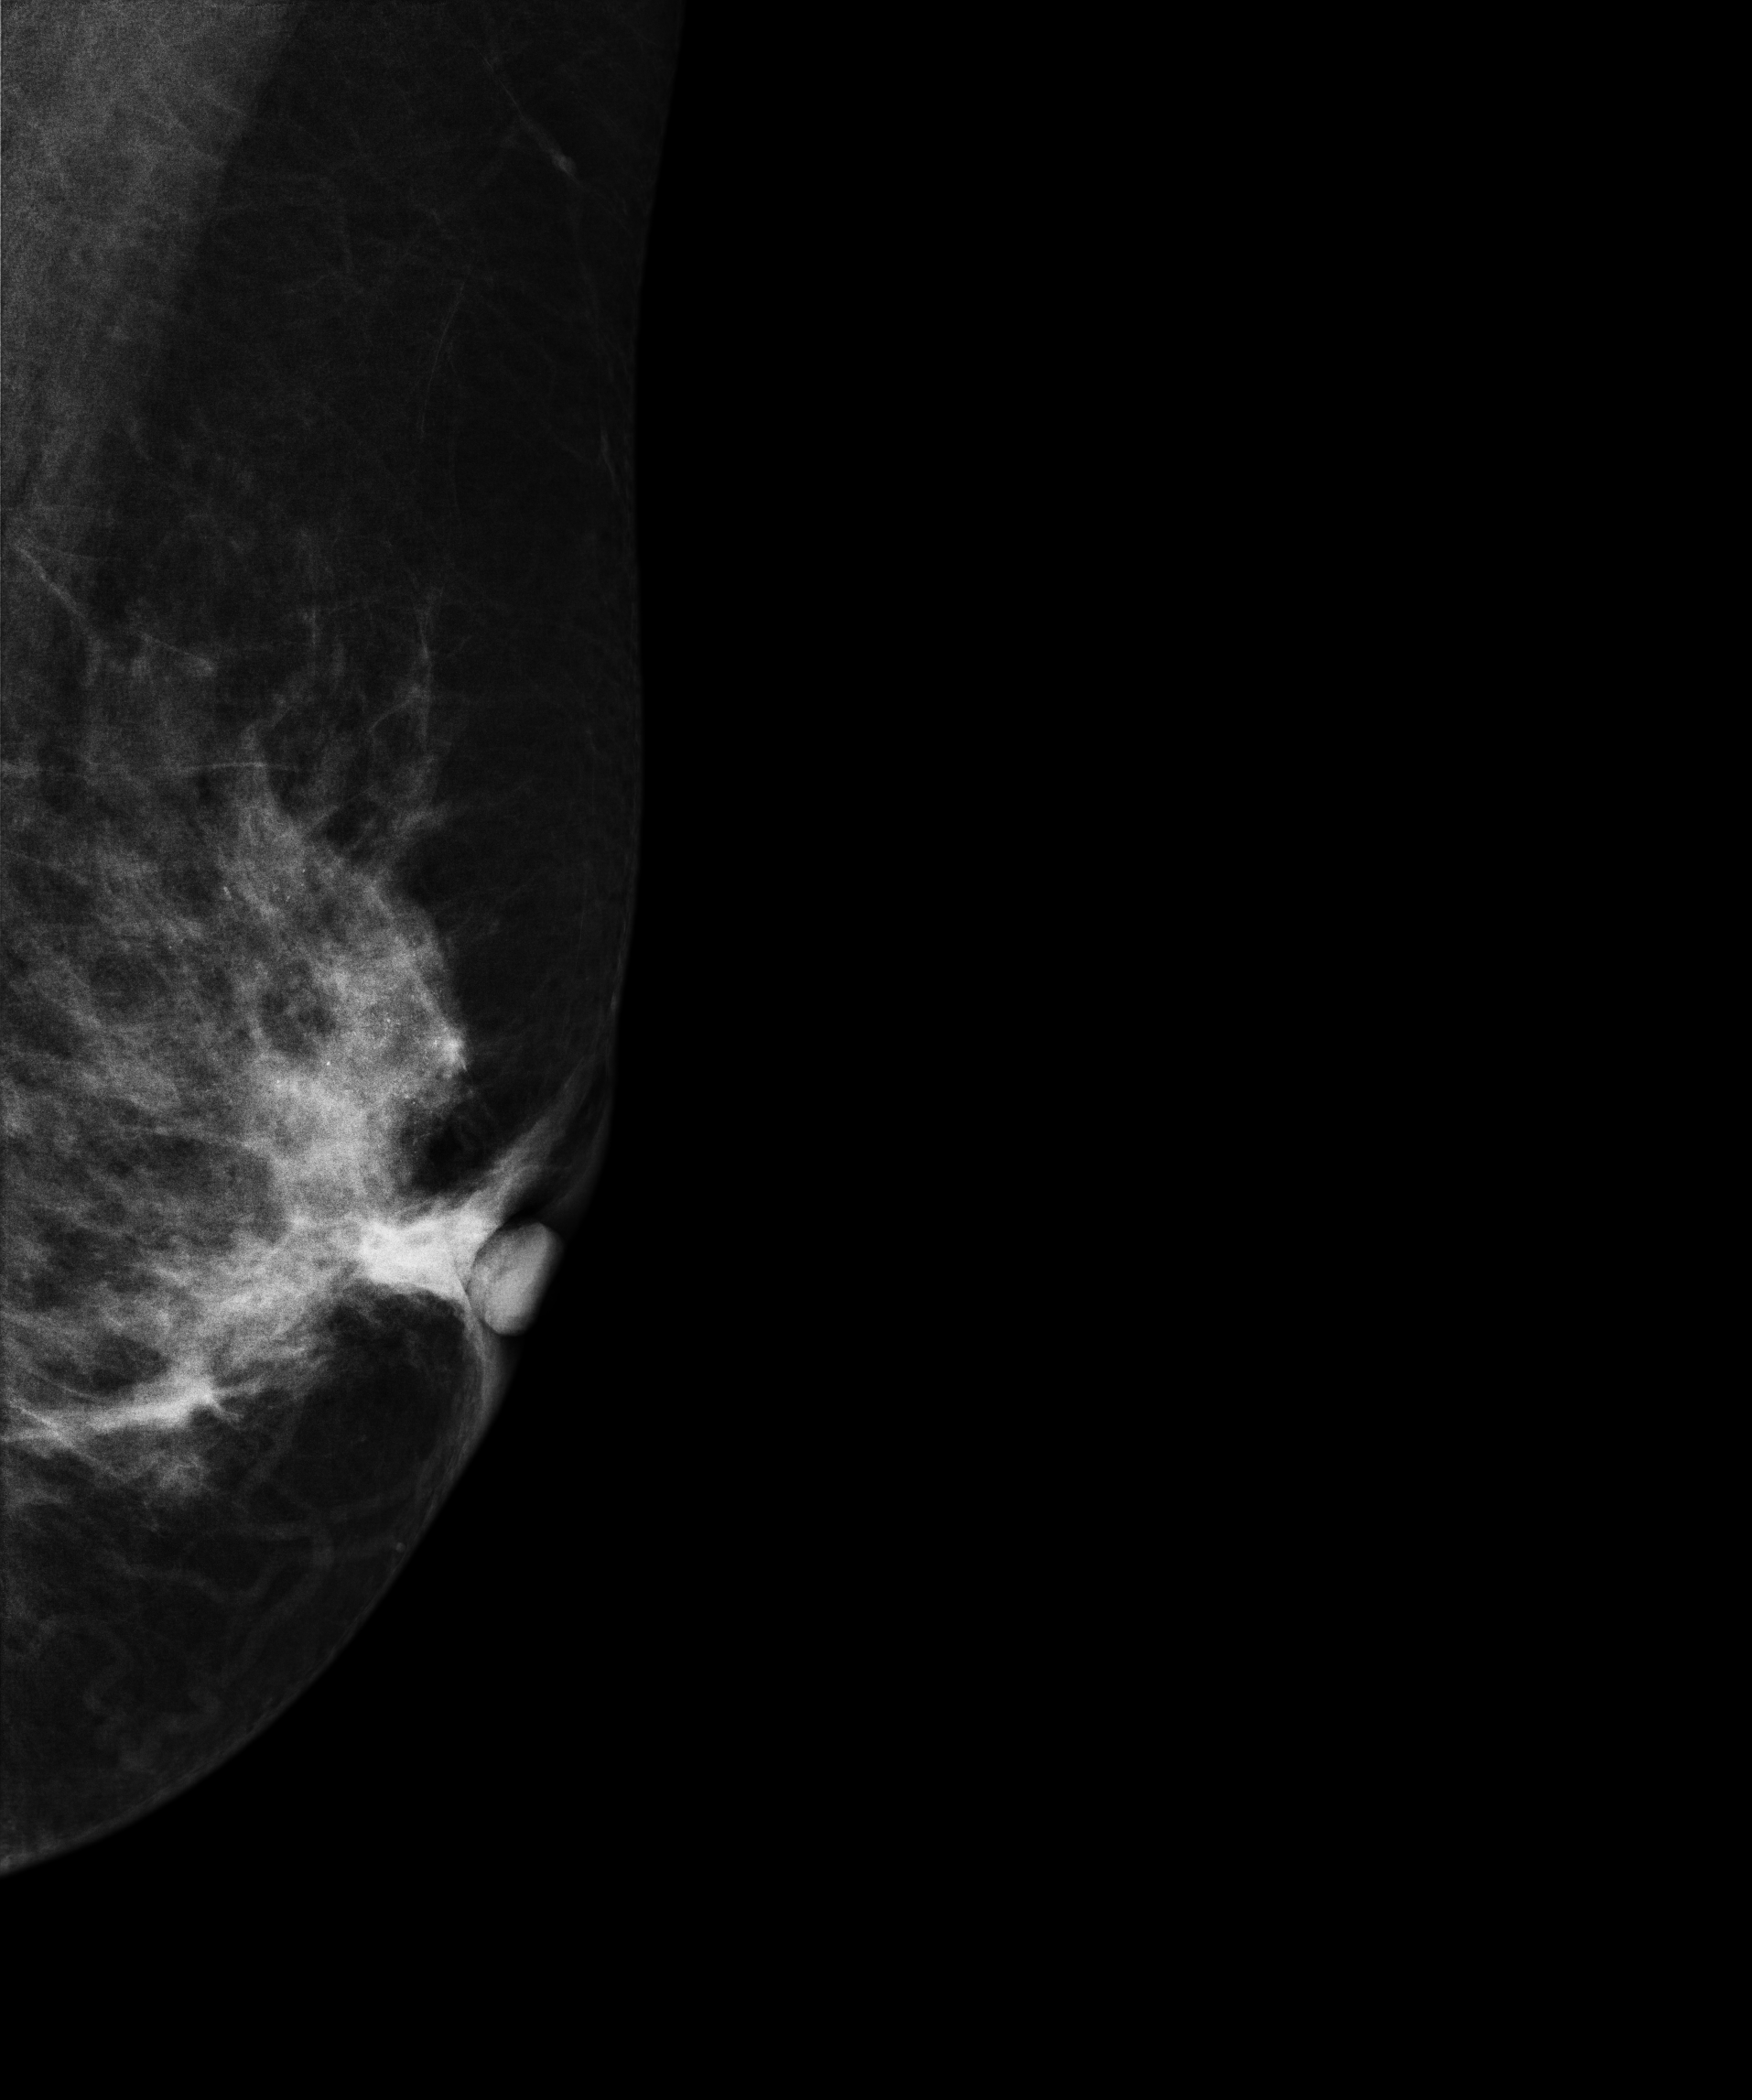
MLO mammogram of the left breast. 46-year-old patient.
This breast has calcifications, biopsy-proven malignant.